Mammogram — right MLO. 44 y/o patient.
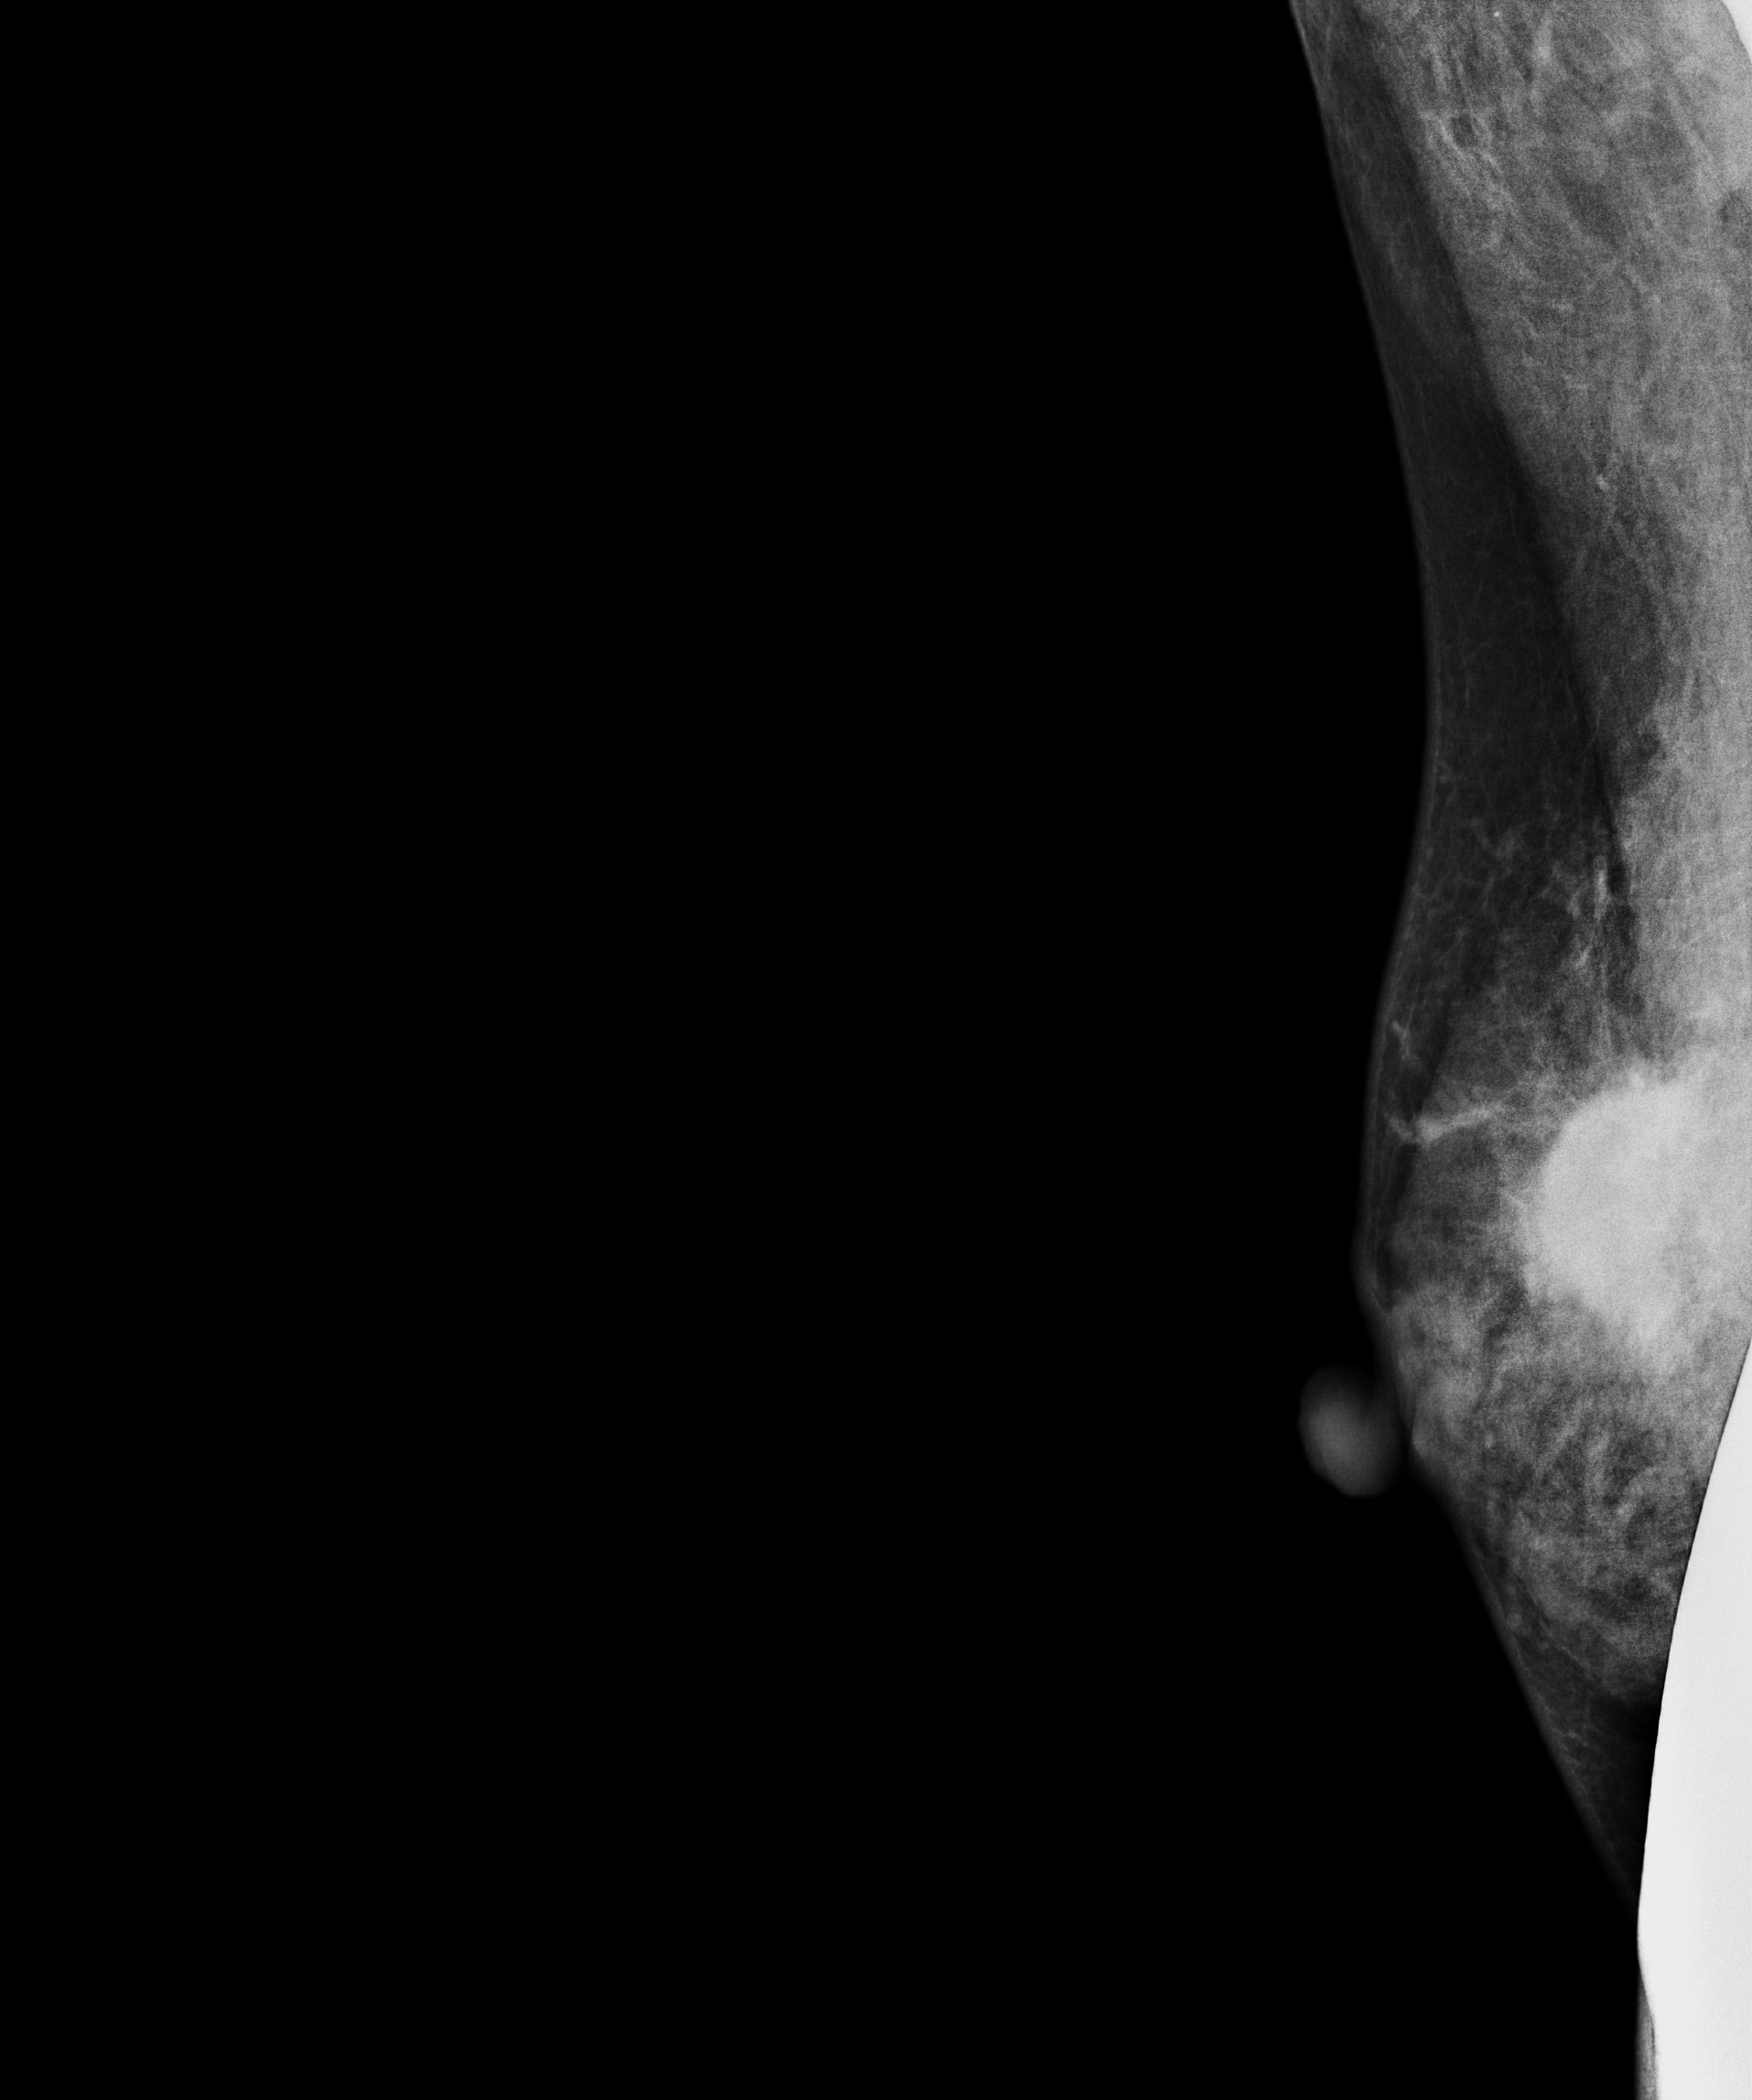
This breast has a mass, pathology-confirmed malignant.